Medio-lateral oblique mammogram of the left breast. Patient age 68.
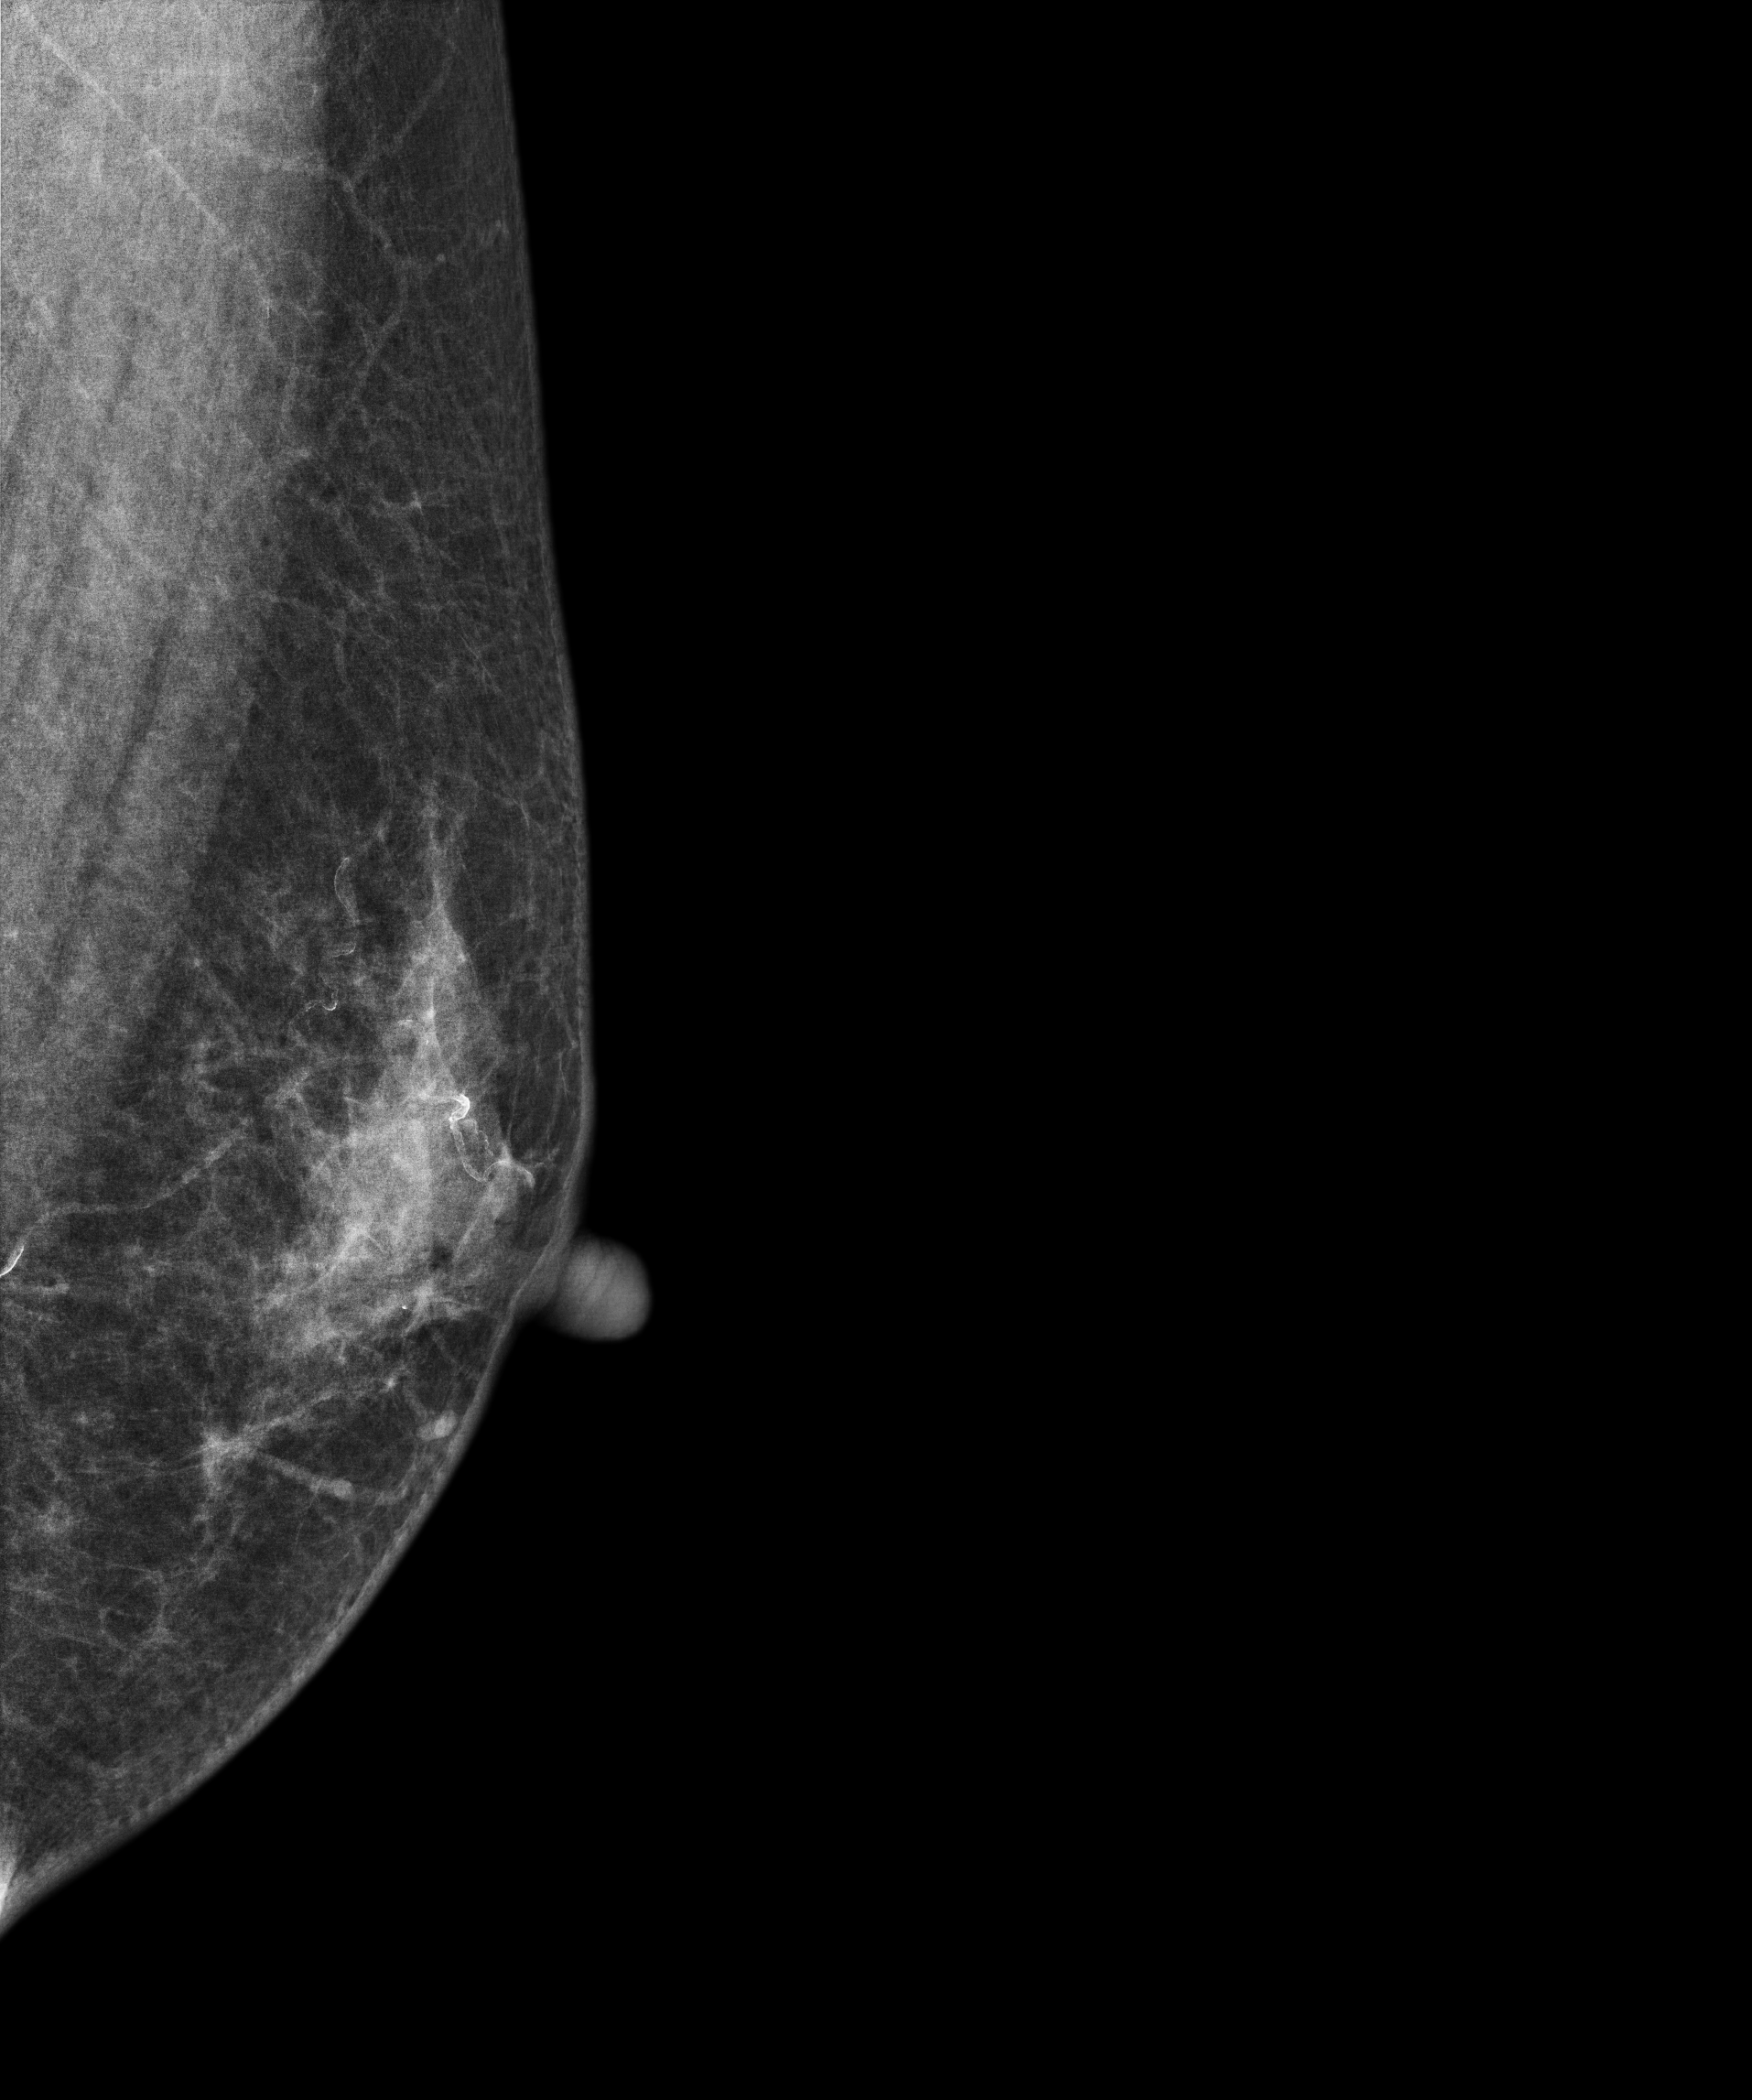
Contralateral breast — no documented abnormality on this side.